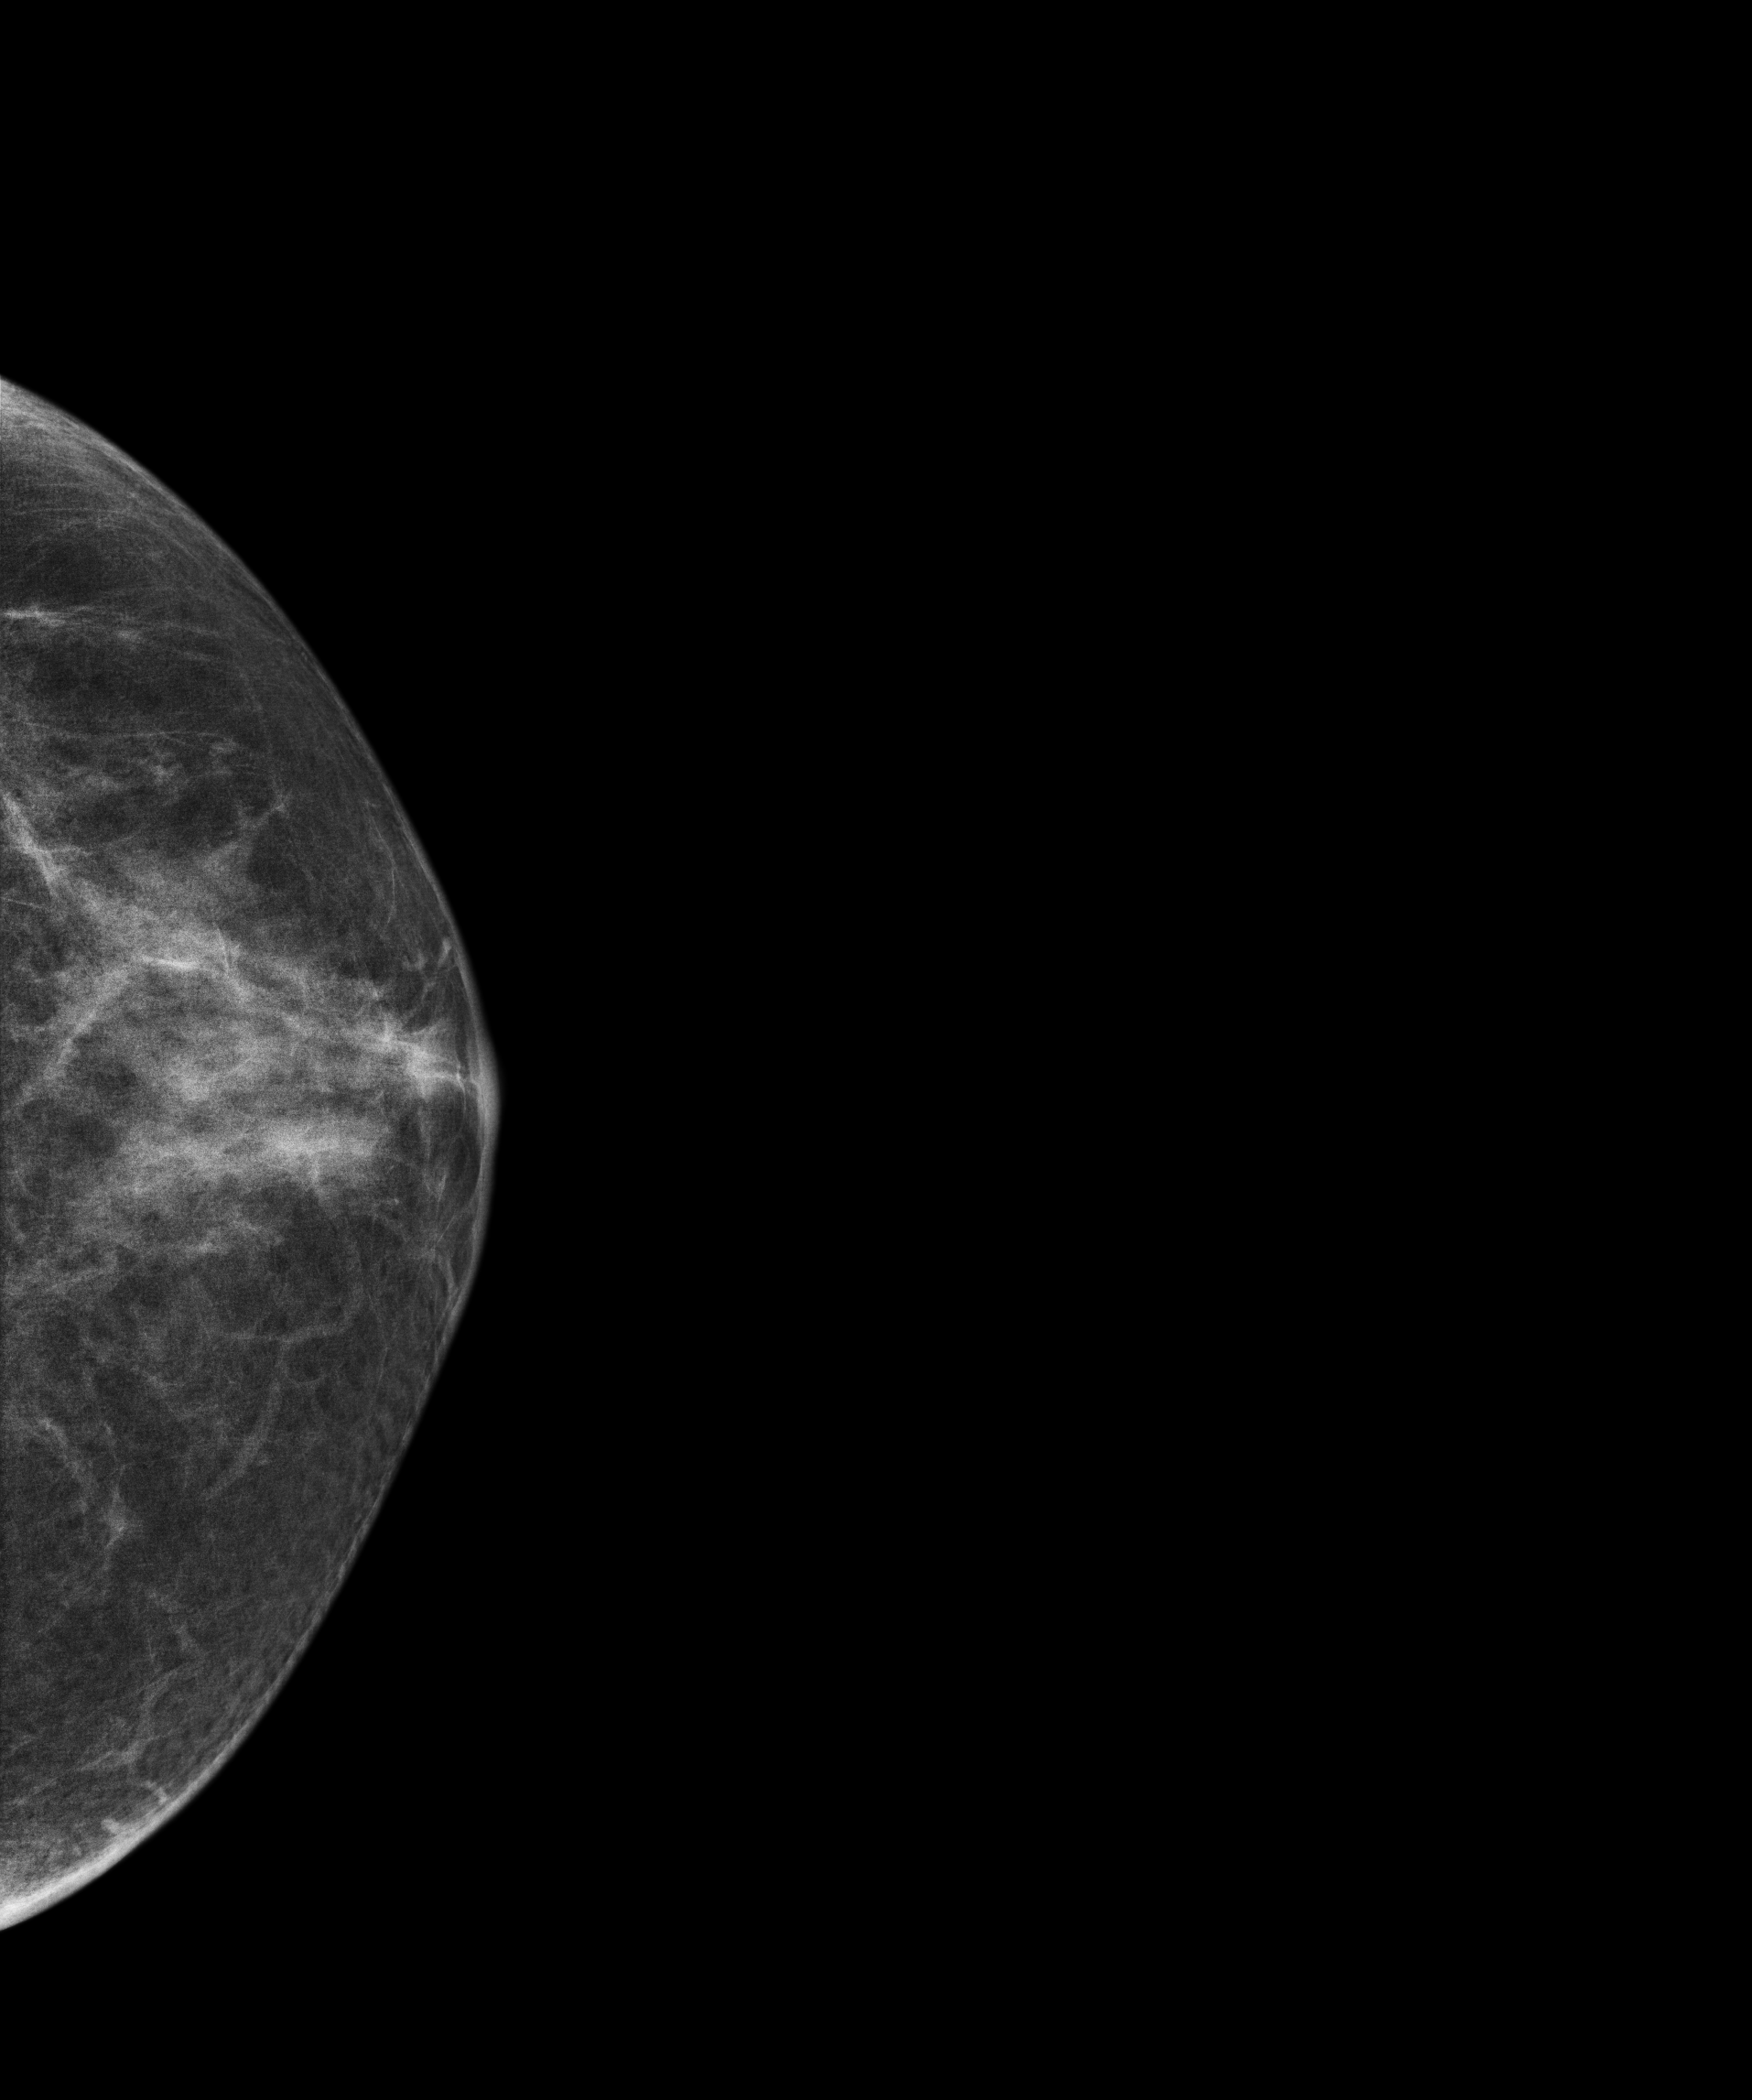
Mammogram, left breast, CC view. Patient age 61.
Contralateral breast — no documented abnormality on this side.